MLO mammogram of the left breast. 33 y/o patient.
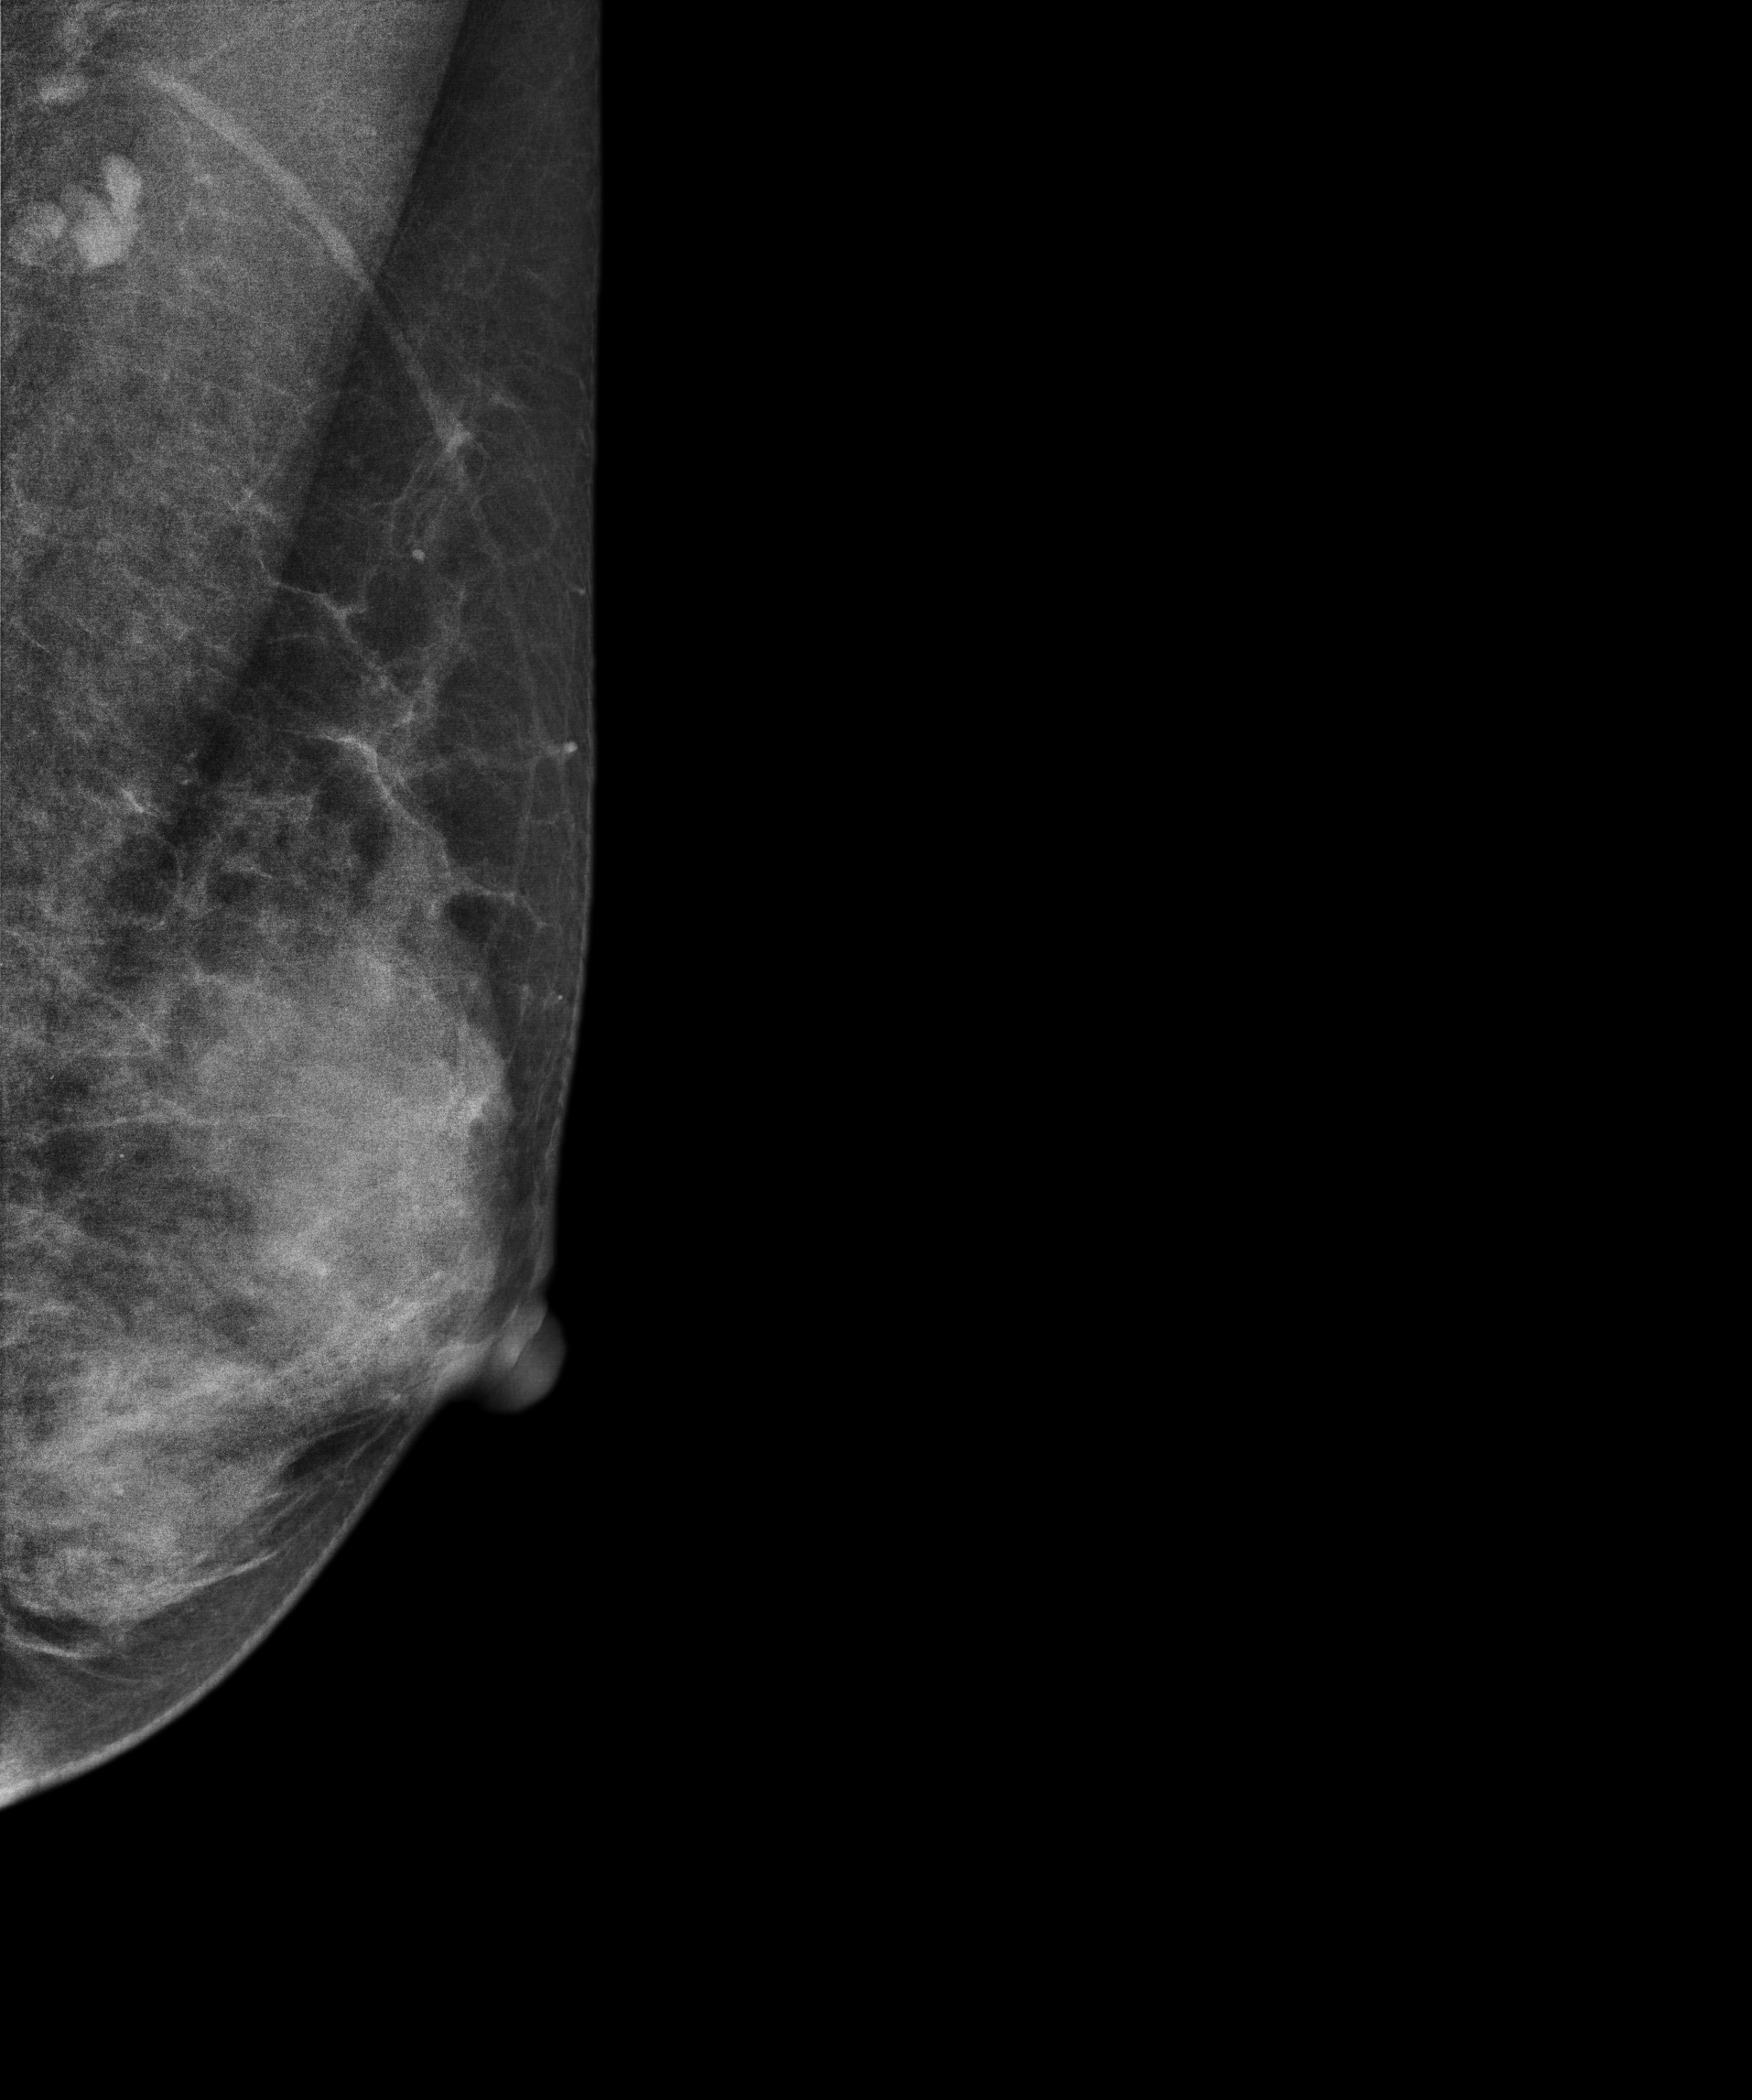
Contralateral breast — no documented abnormality on this side.